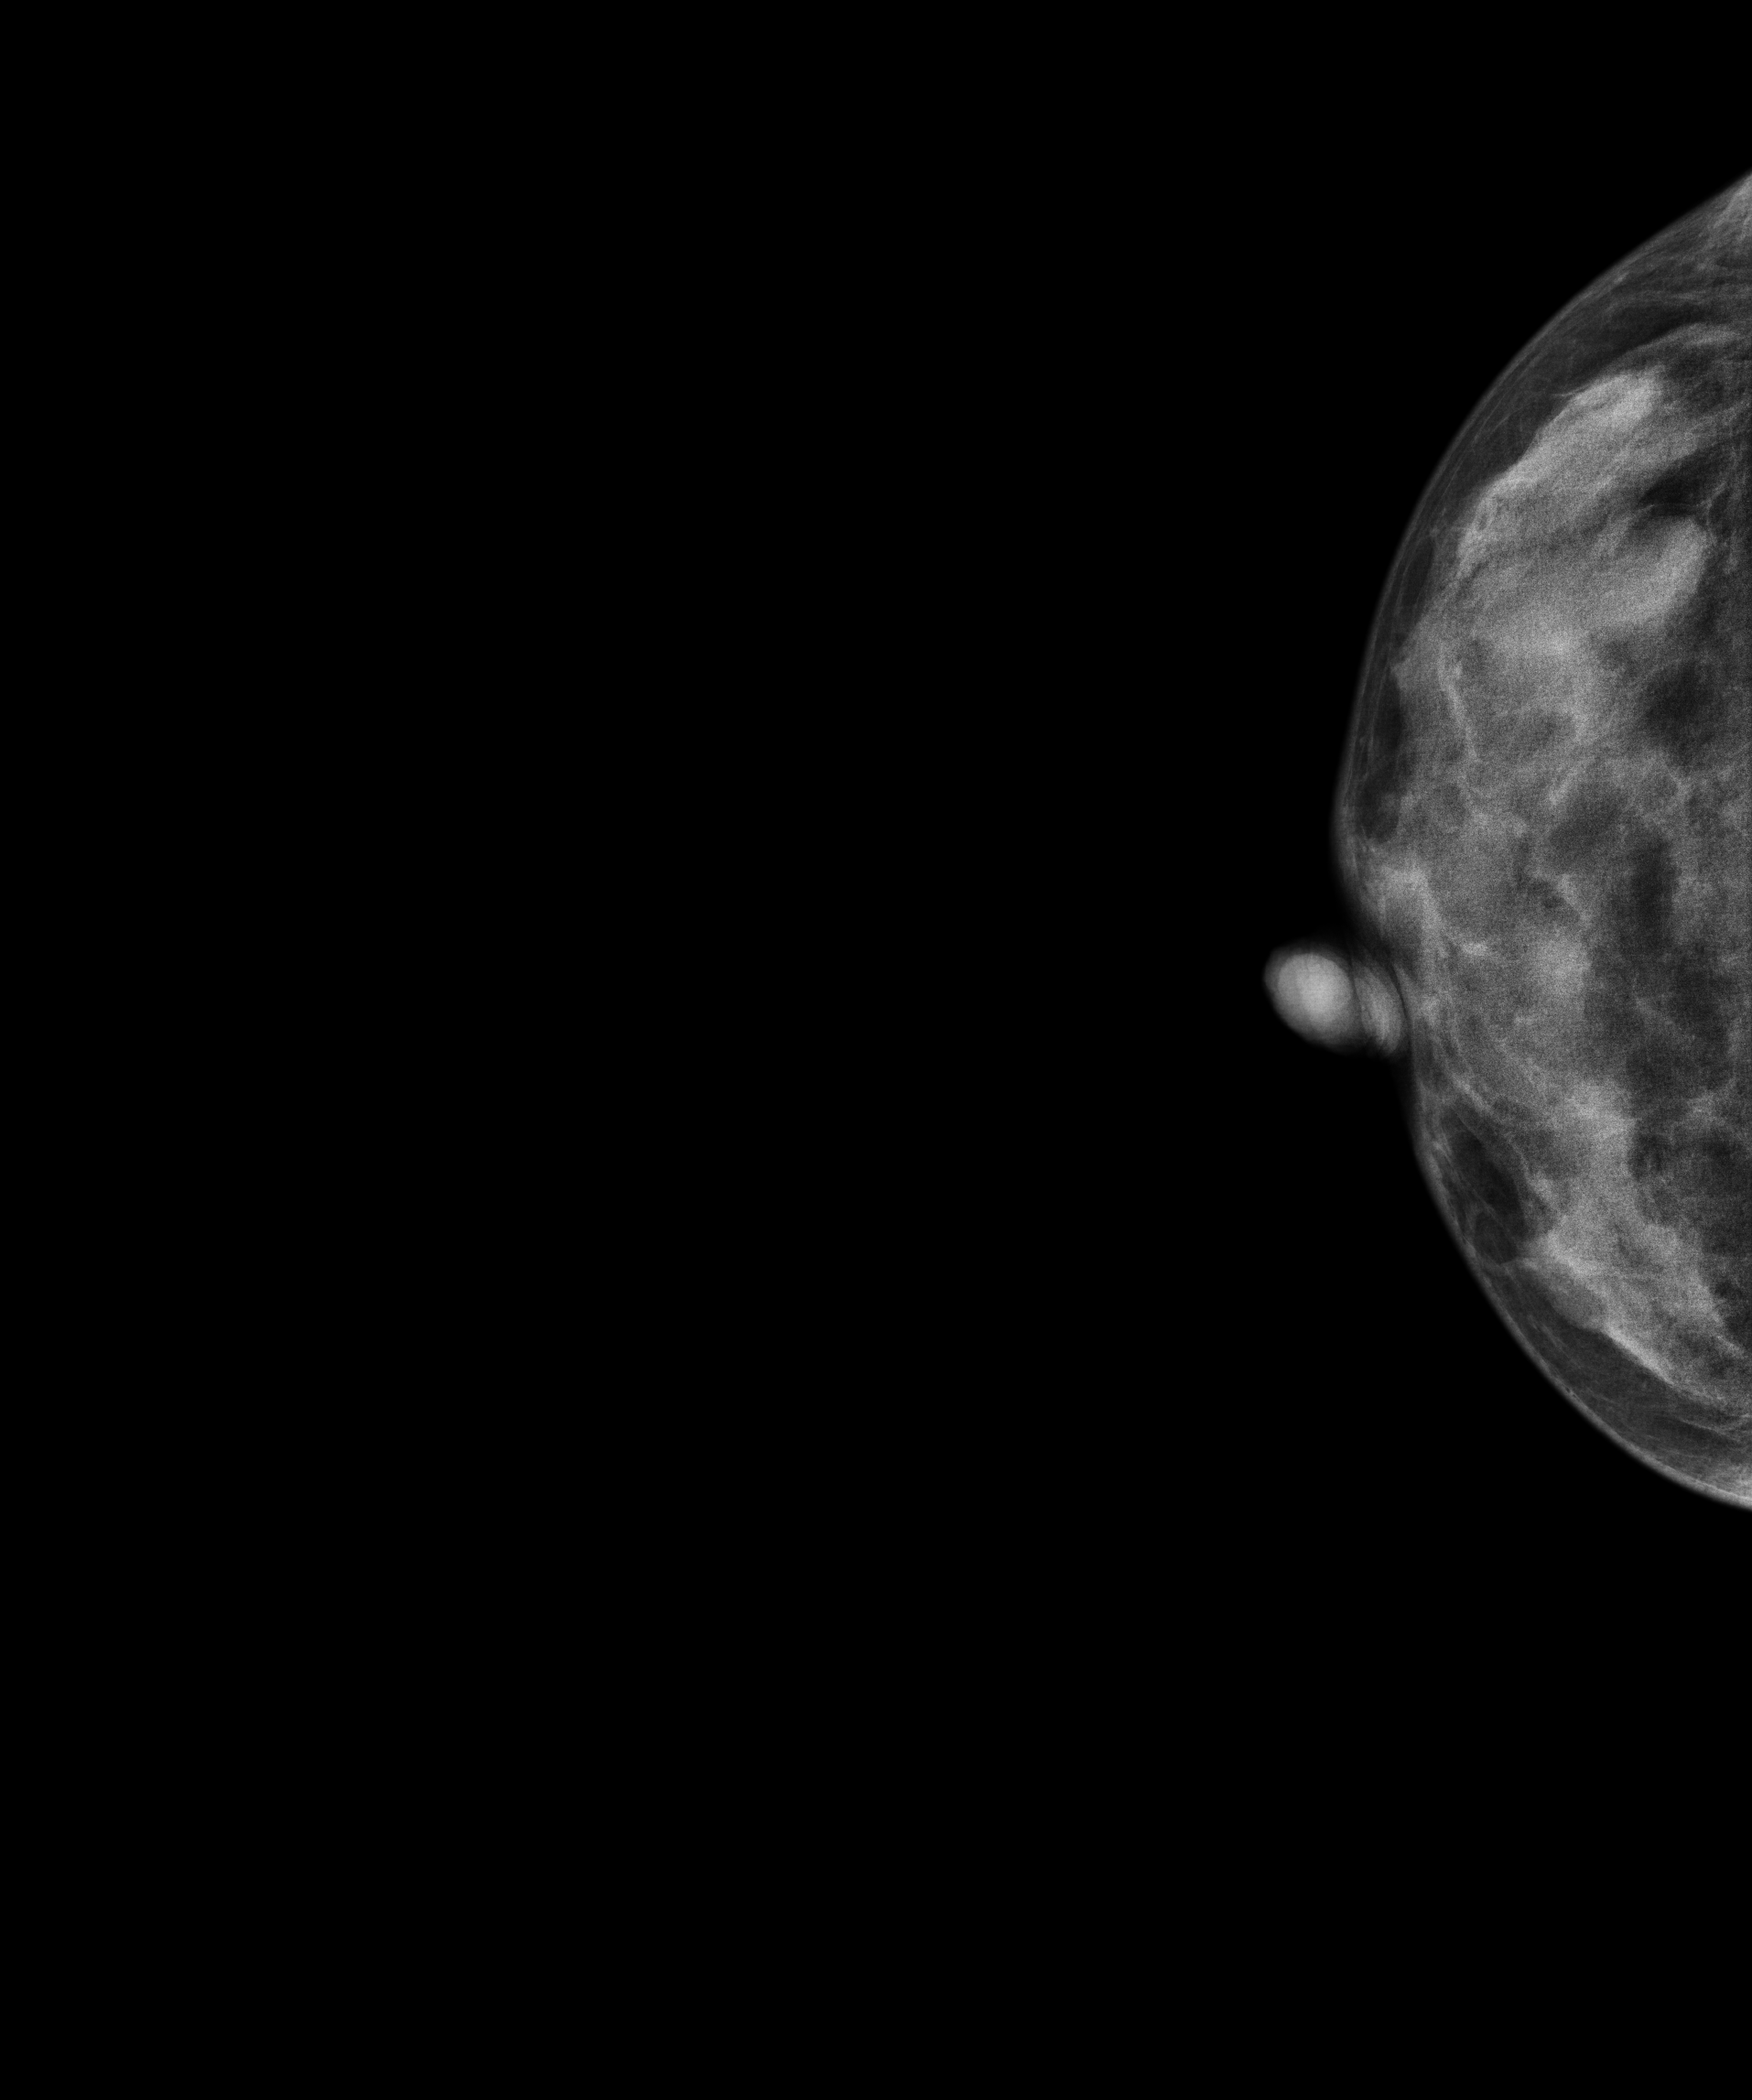
Right-breast mammogram, cranio-caudal. 39 y/o patient.
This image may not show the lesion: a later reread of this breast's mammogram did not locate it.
This breast has a mass, biopsy-proven benign.